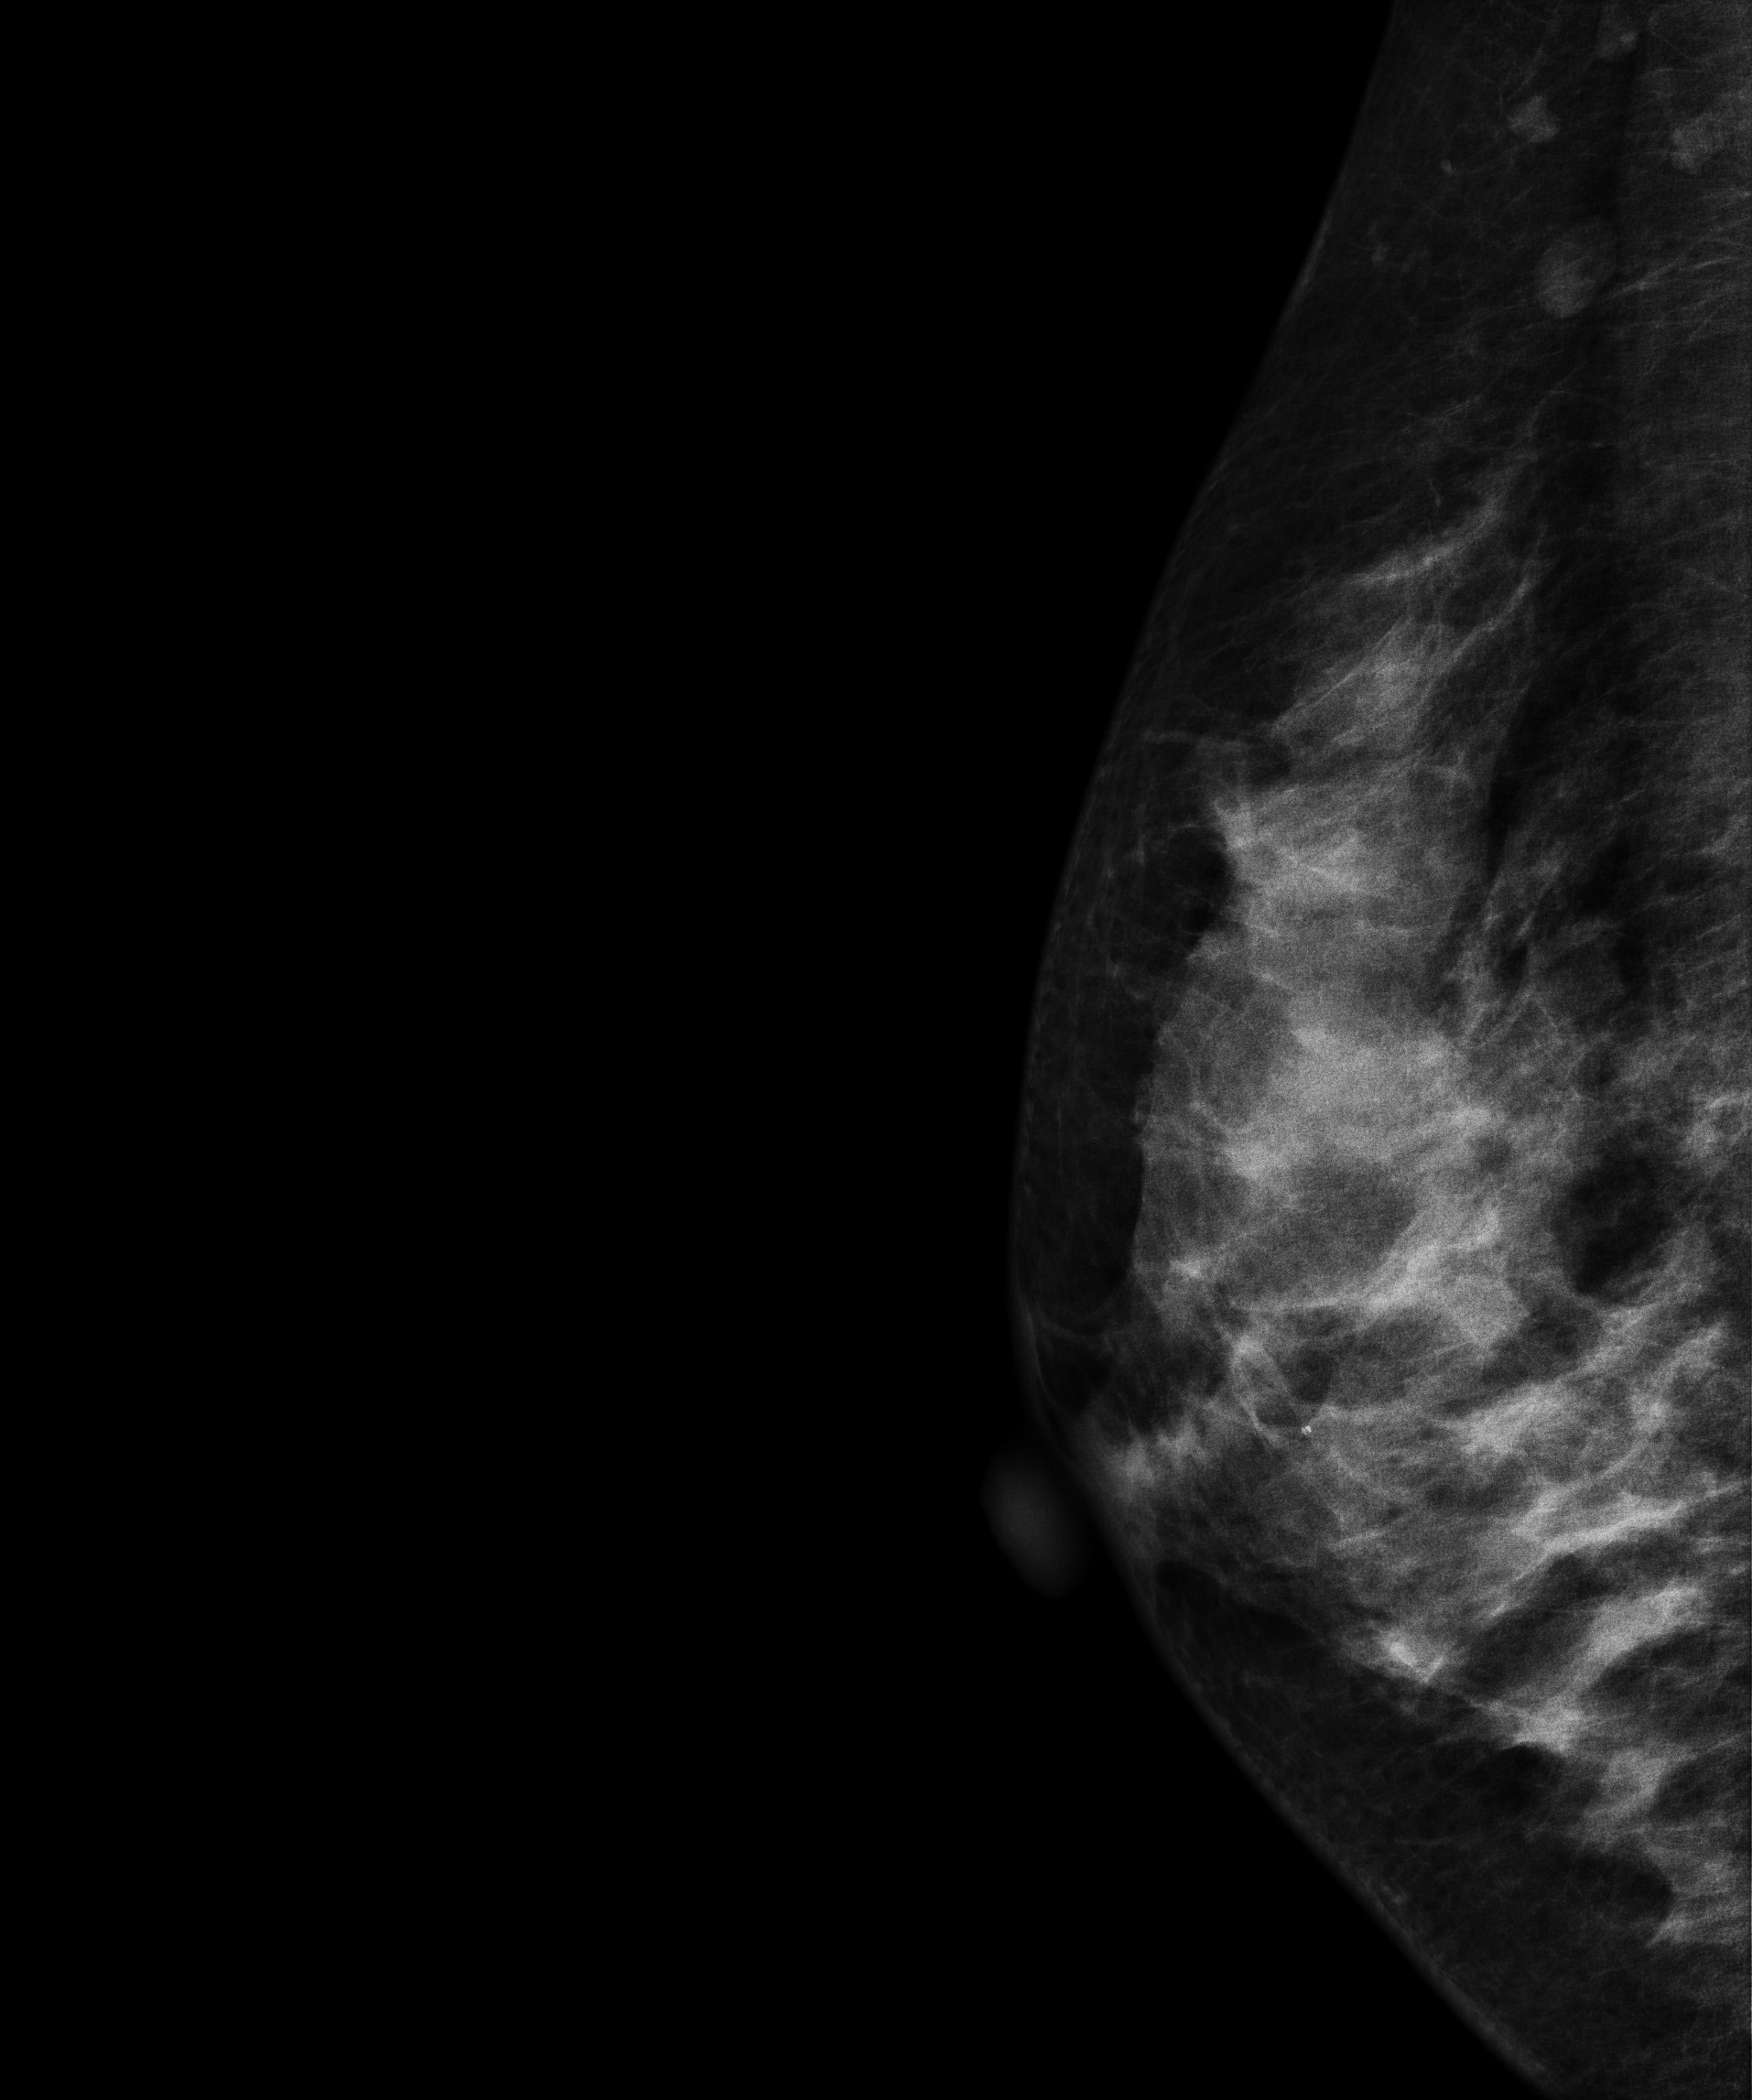
Mammogram, right breast, MLO view. Patient age 41.
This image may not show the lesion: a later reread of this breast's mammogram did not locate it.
This breast has a mass, histologically confirmed benign.